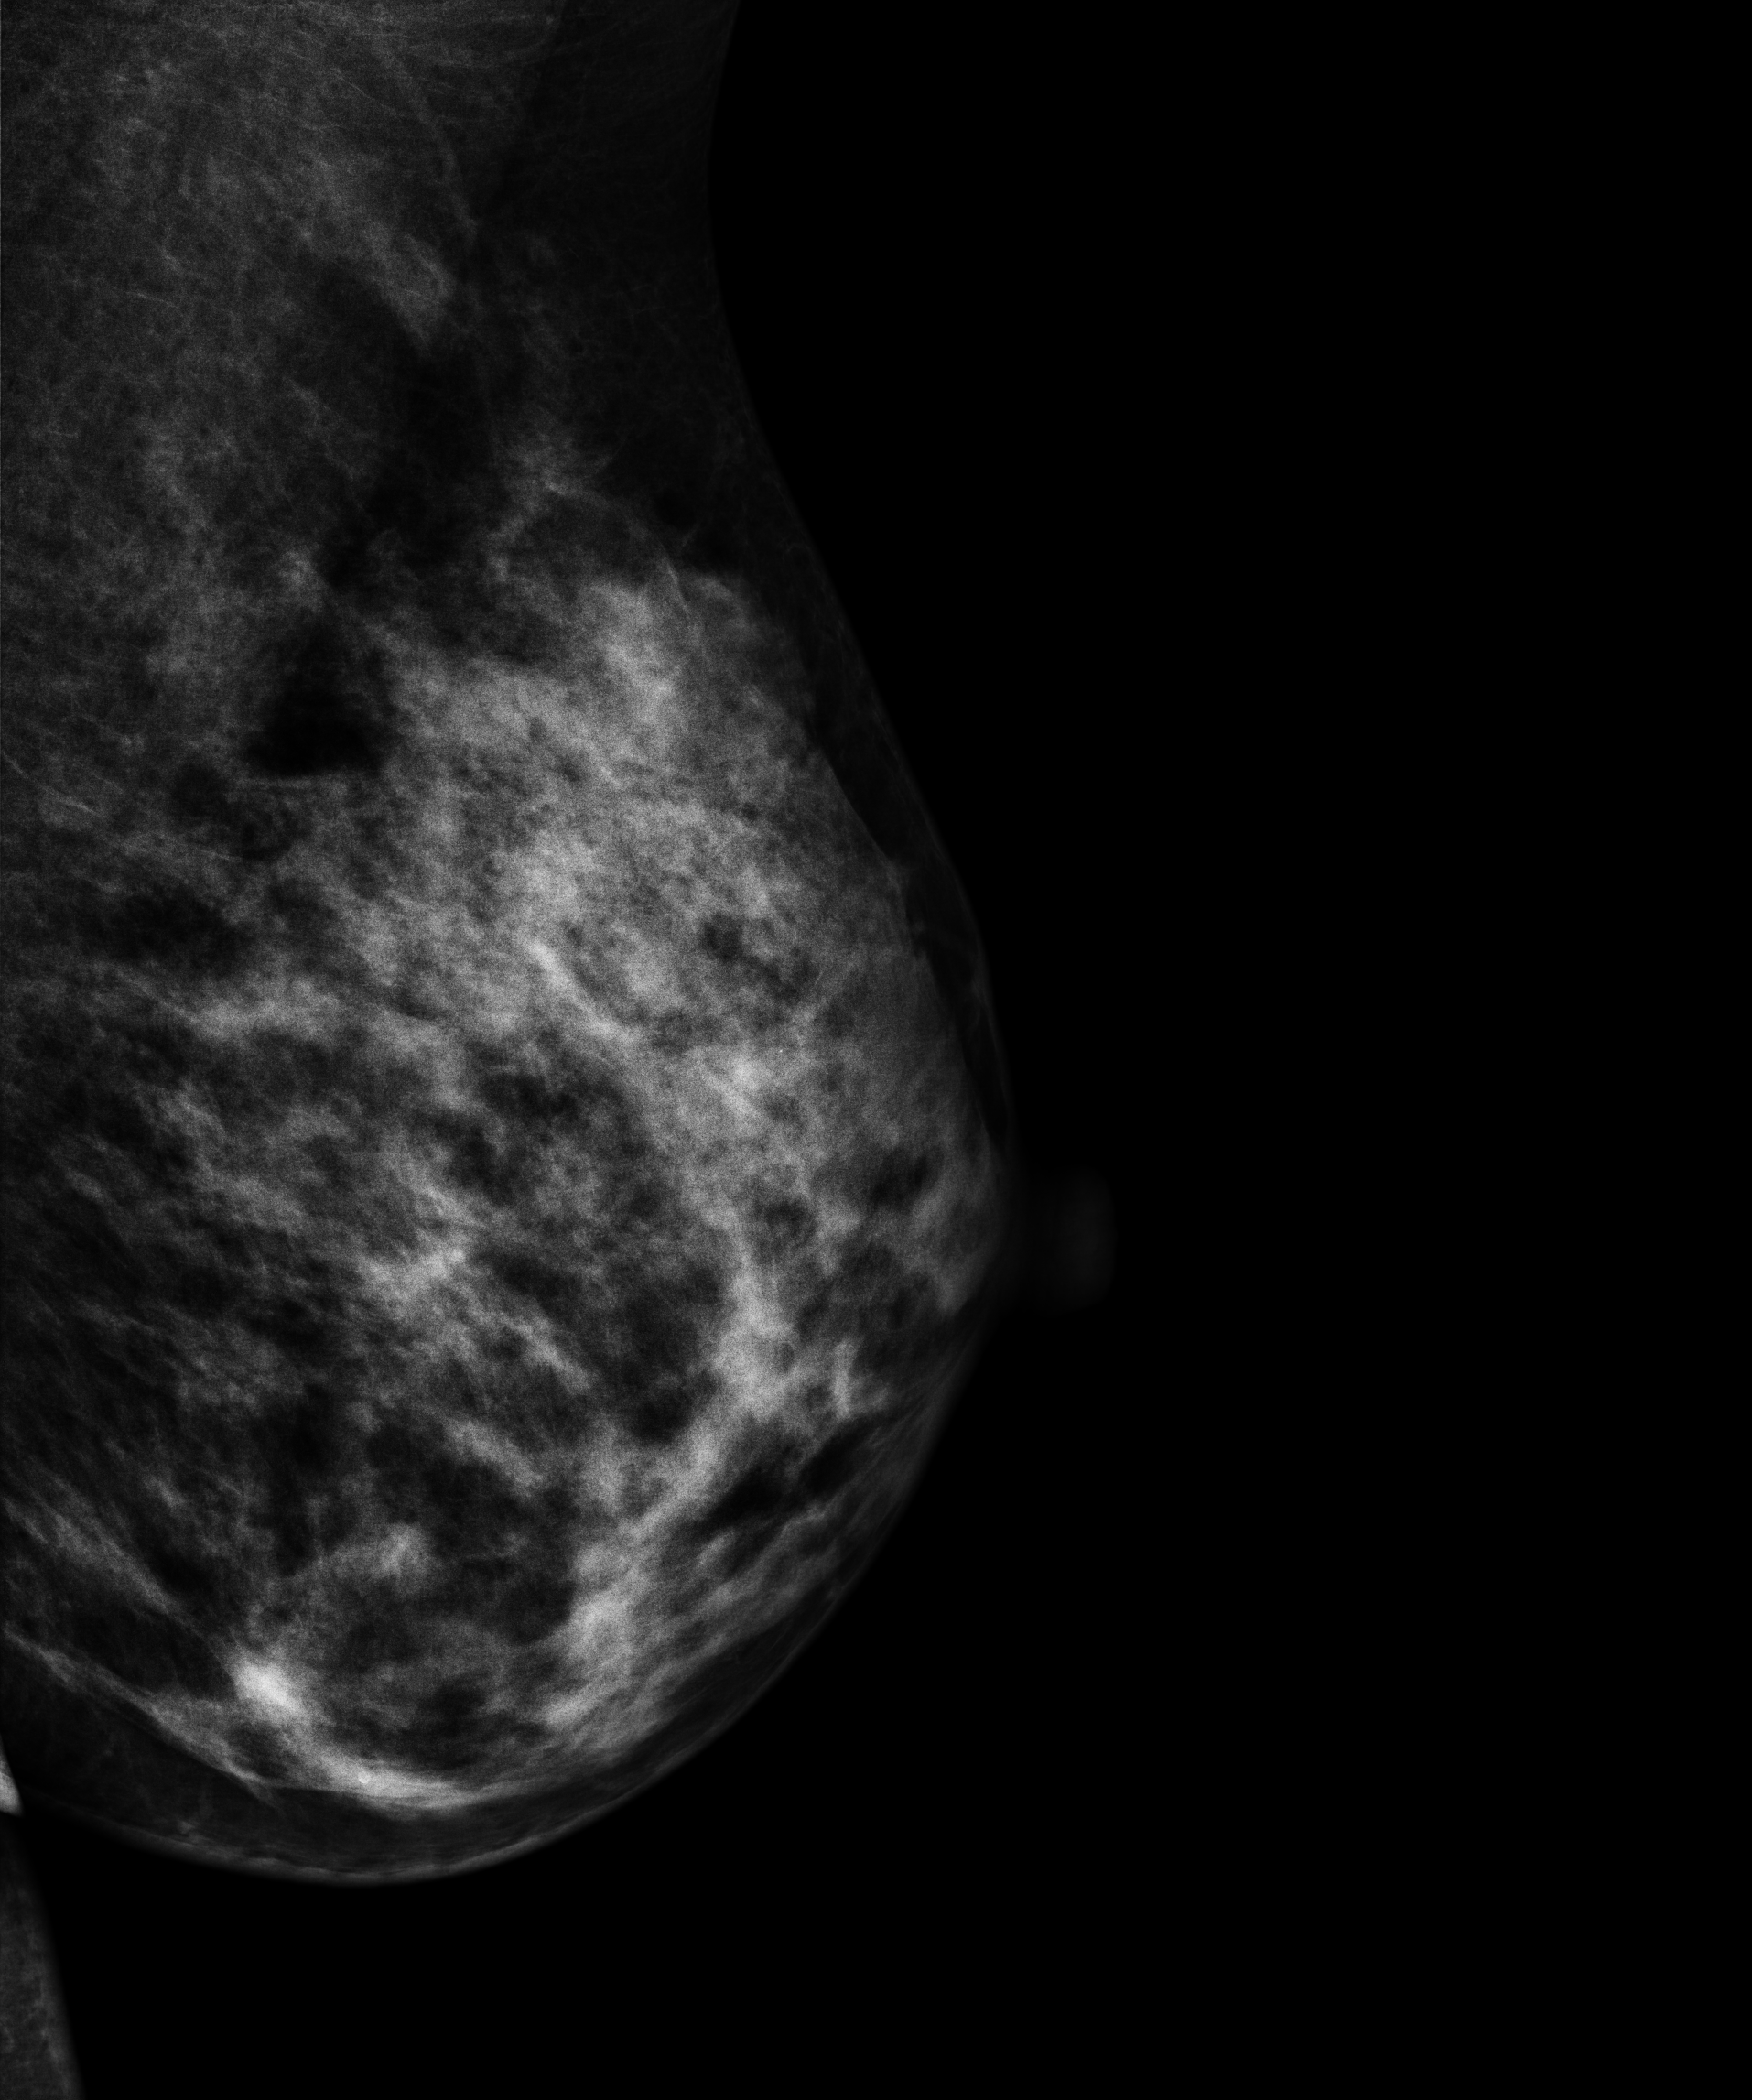
MLO mammogram of the left breast. Patient age 37.
Contralateral breast — no documented abnormality on this side.